CC mammogram of the right breast. Patient age 48.
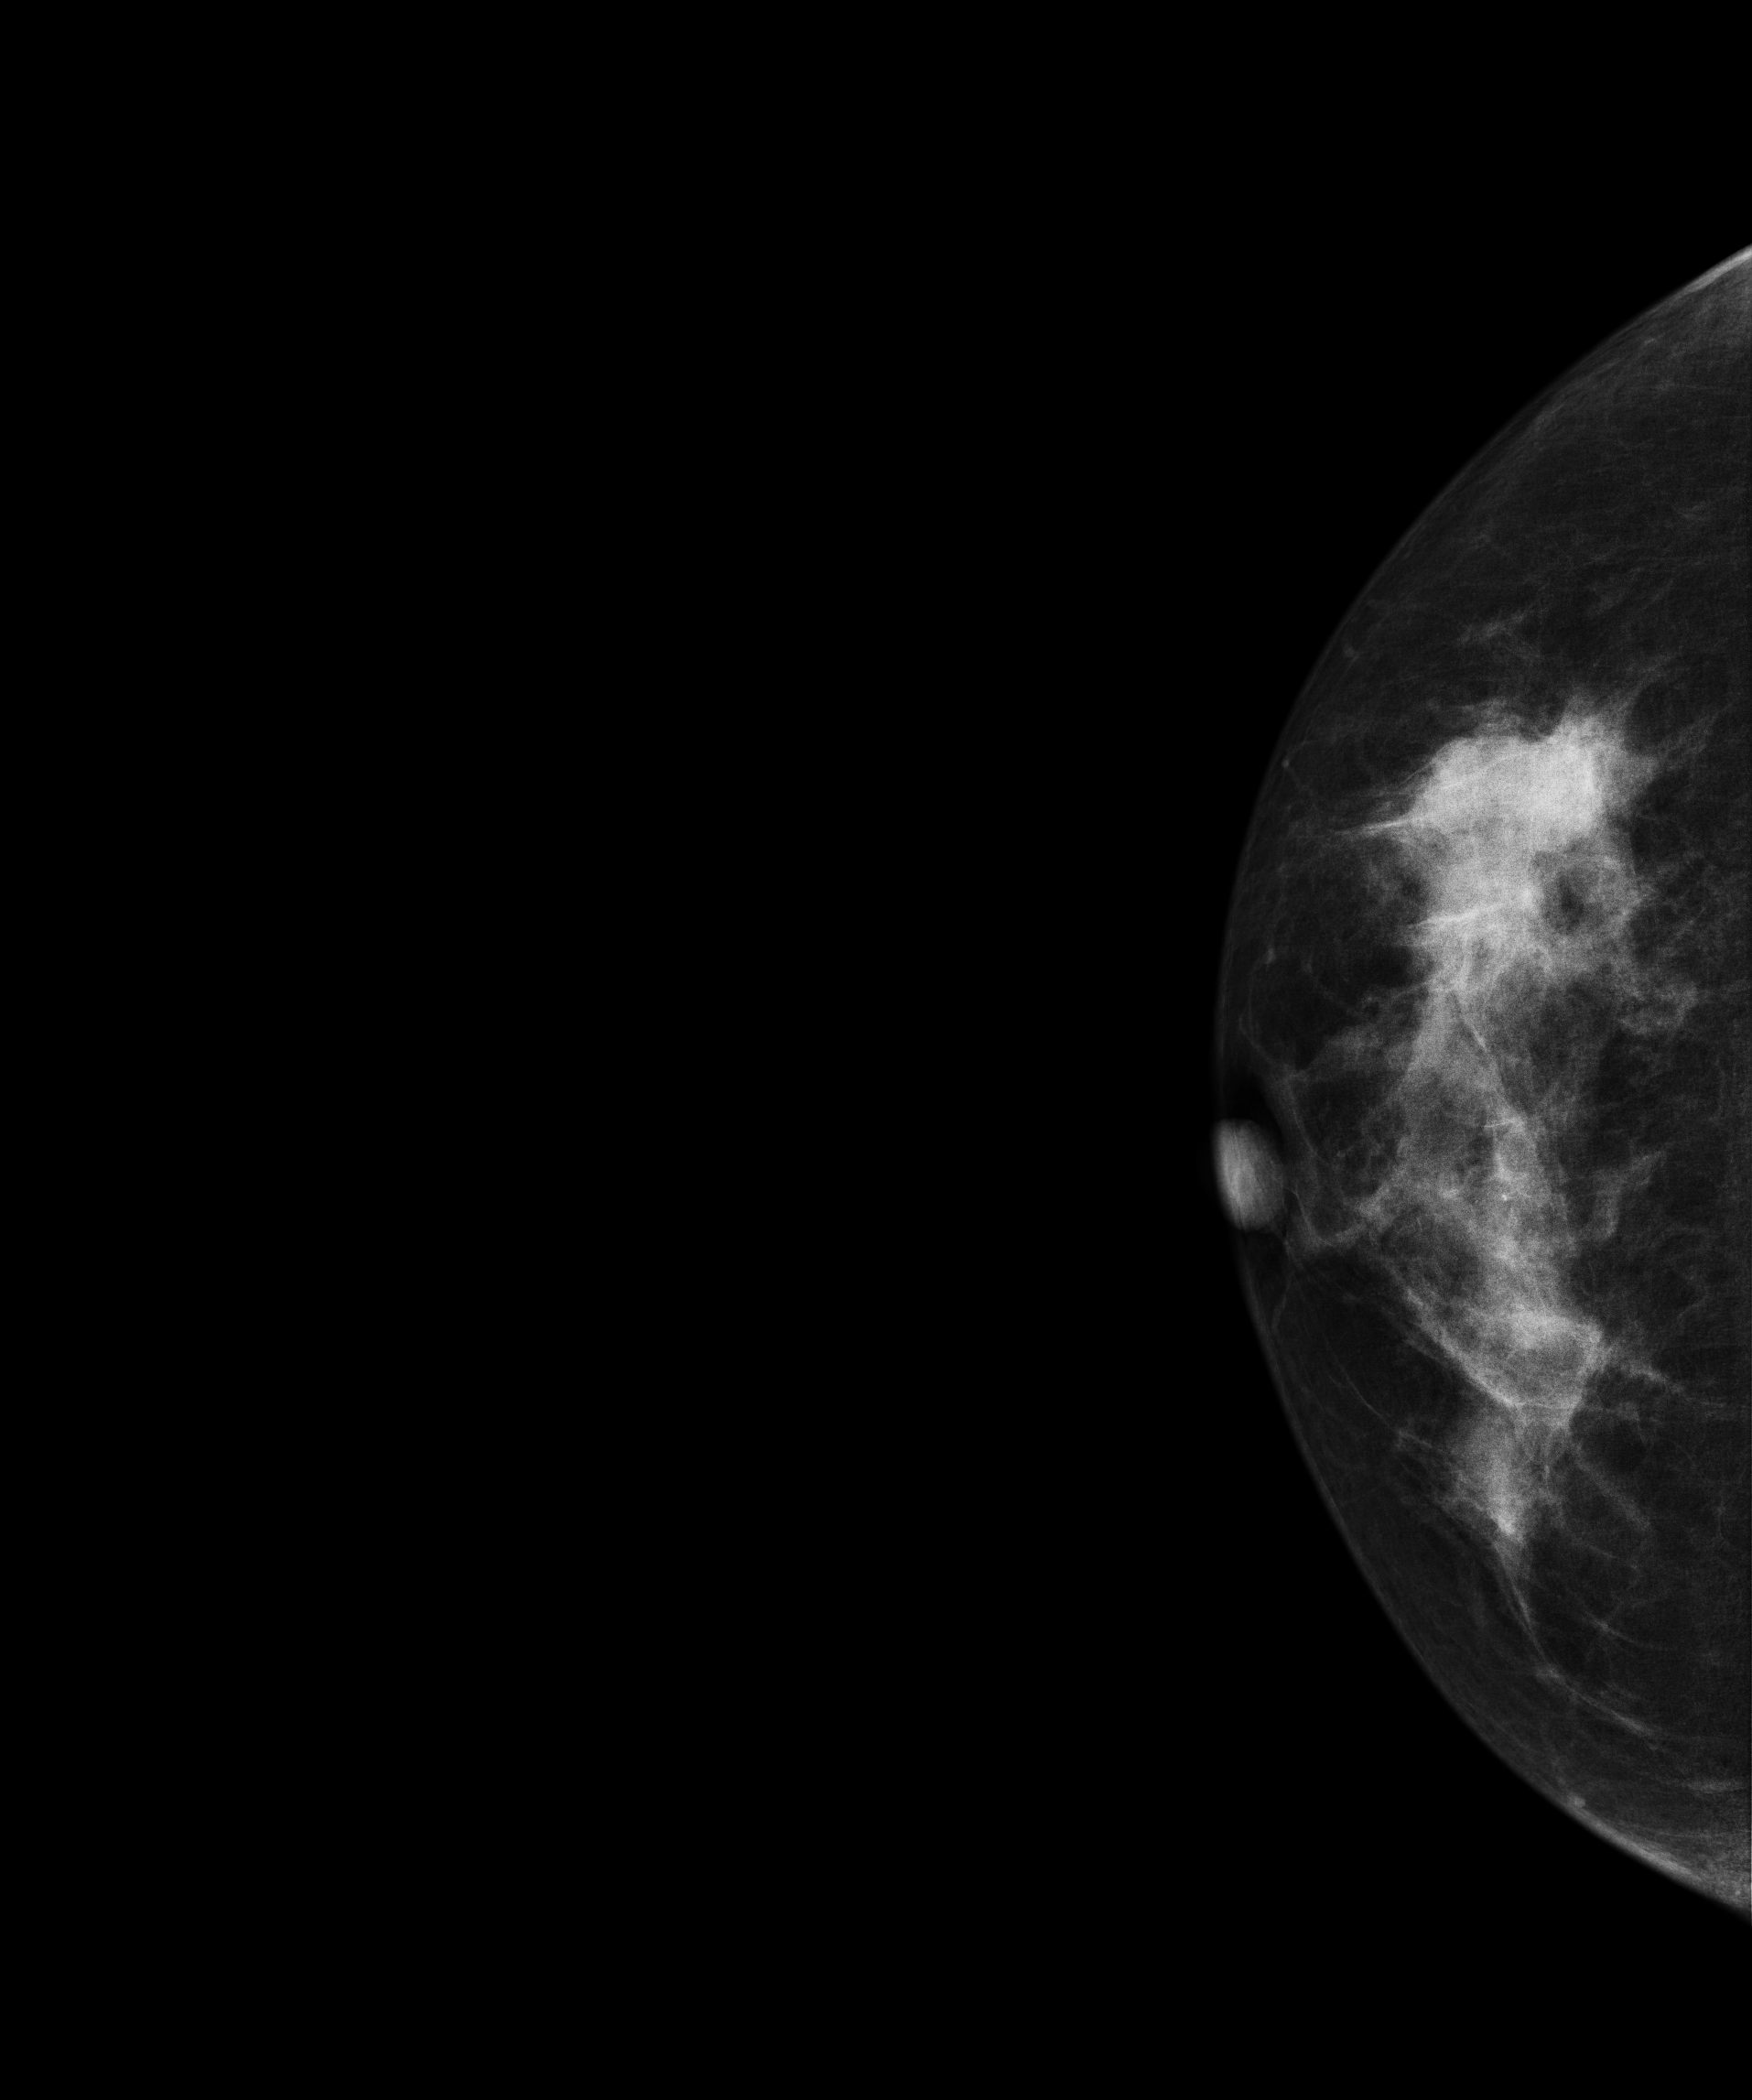
This breast has a mass, biopsy-confirmed malignant. Molecular subtype: triple-negative.